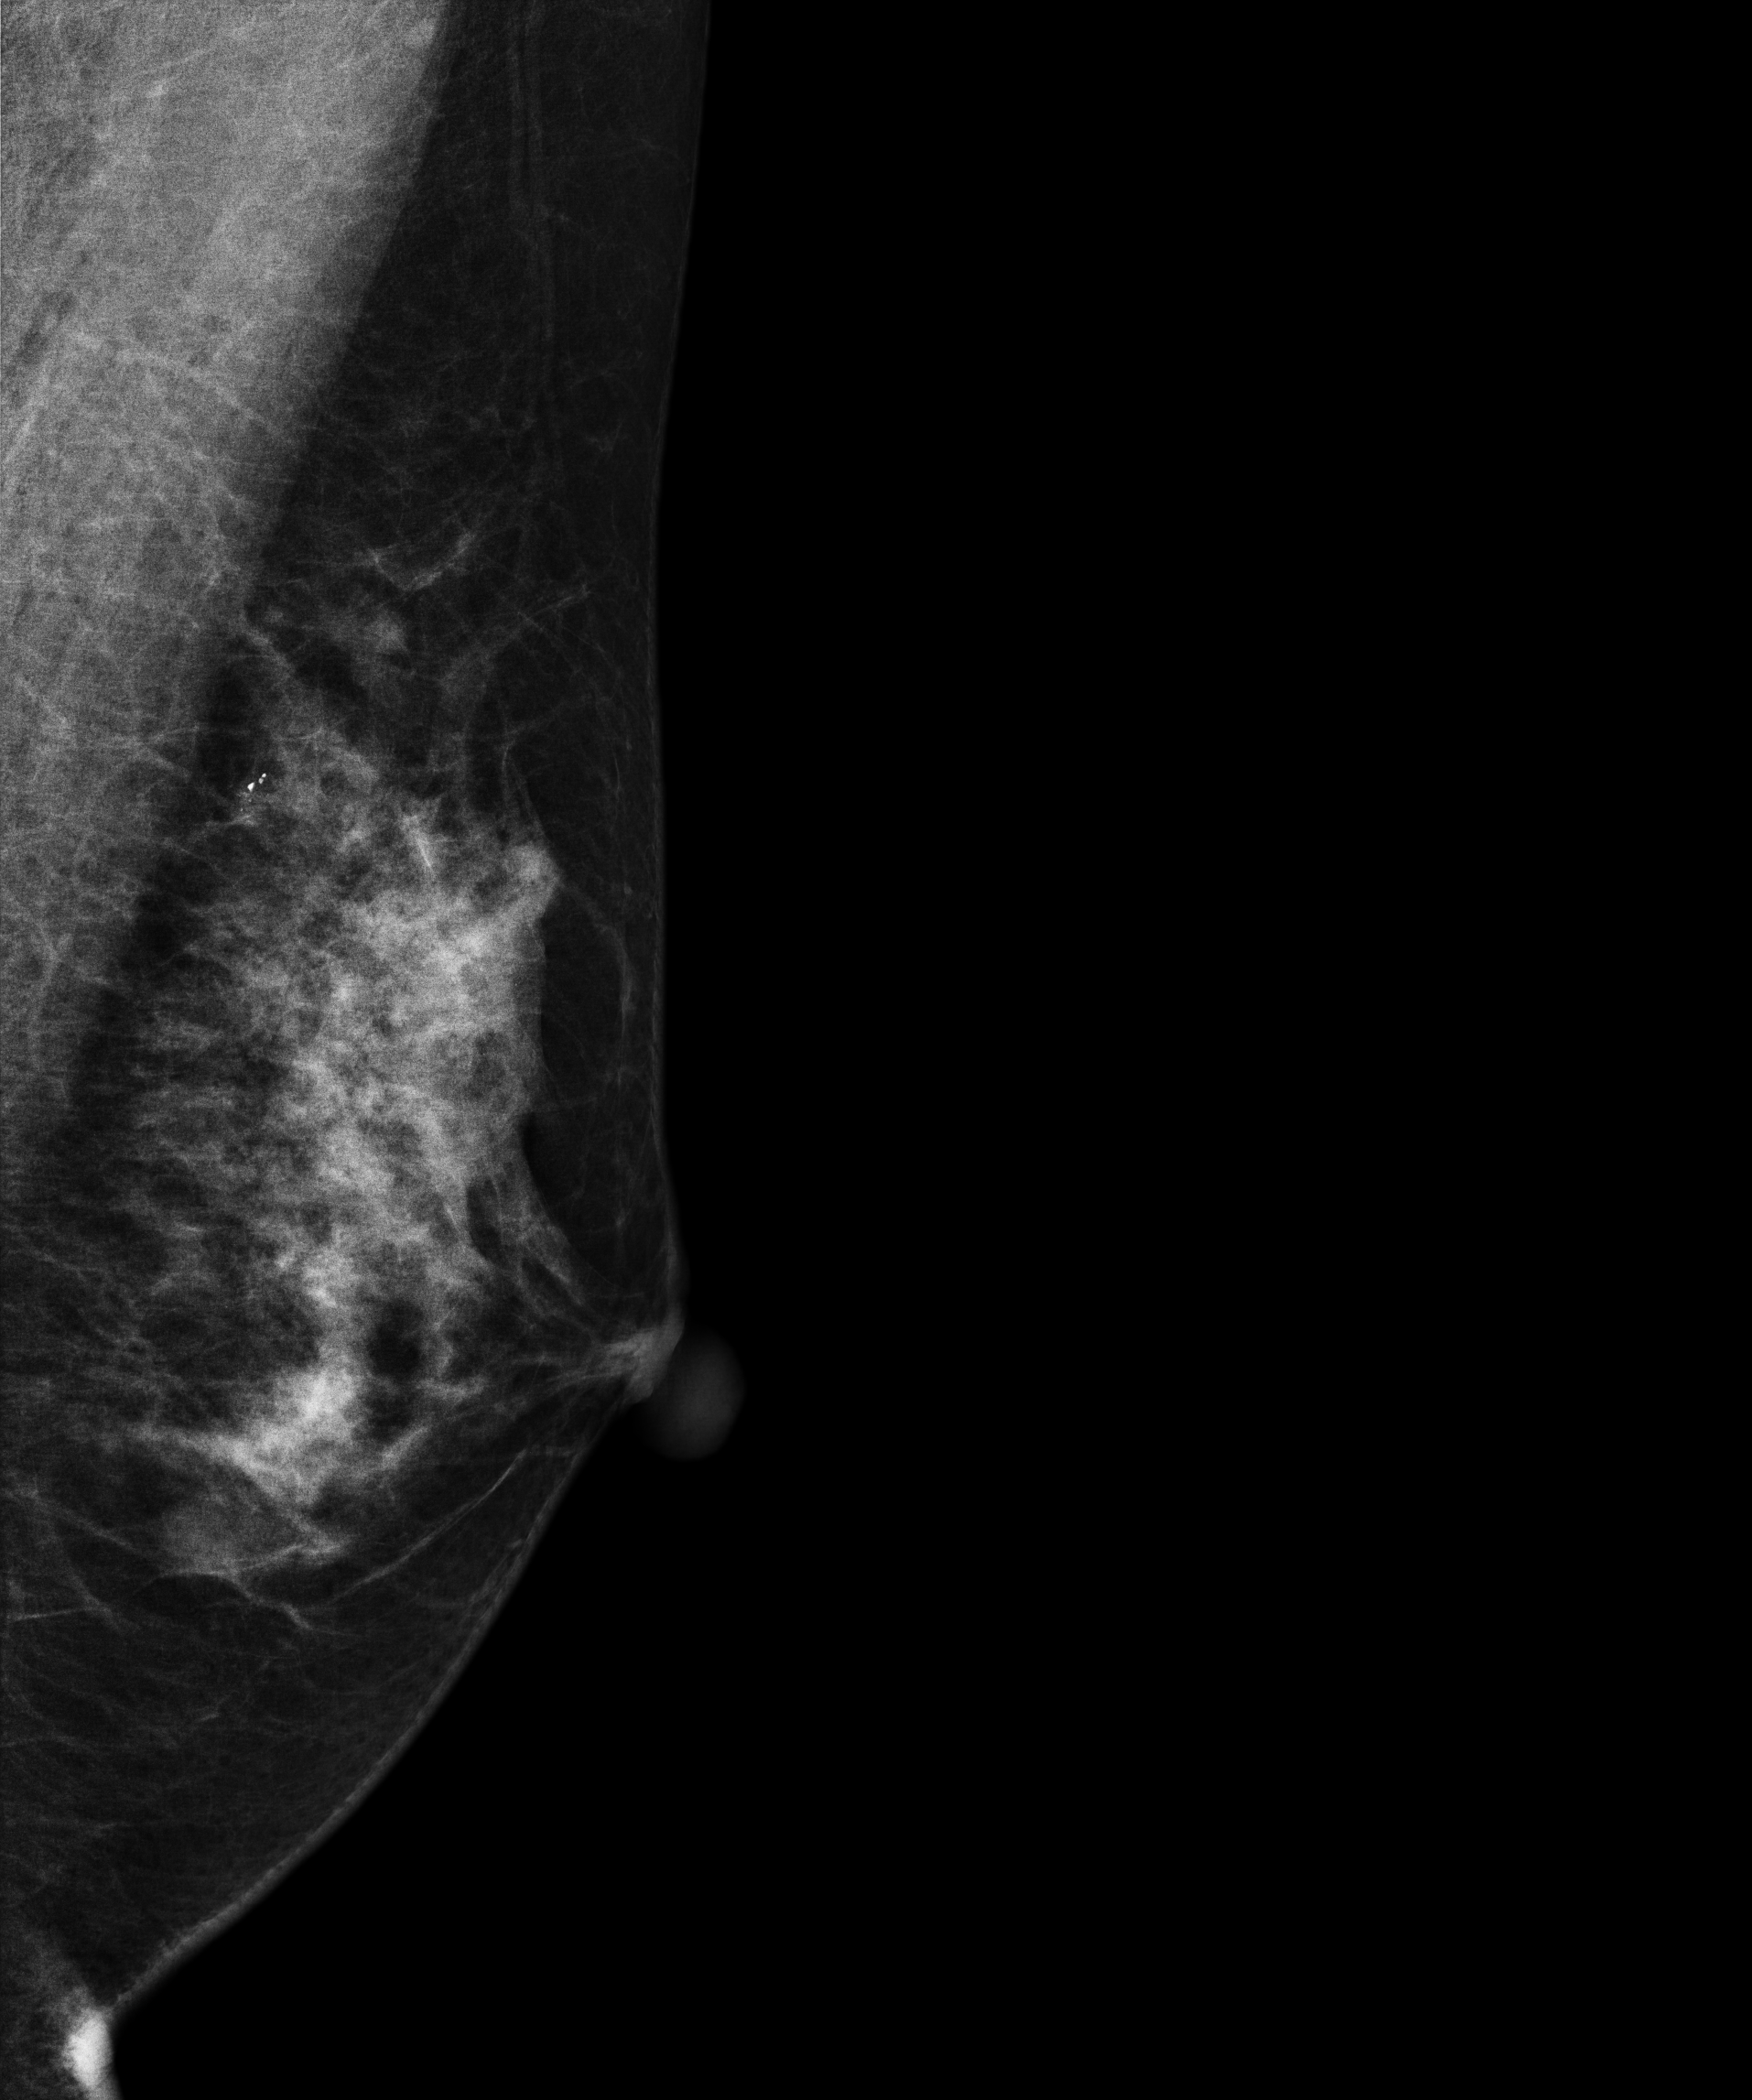
Digital mammography. Left breast, medio-lateral oblique projection. 47 y/o patient.
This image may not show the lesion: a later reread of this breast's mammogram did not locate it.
This breast has a mass, biopsy-confirmed benign.